Mammogram — right cranio-caudal. Patient age 64.
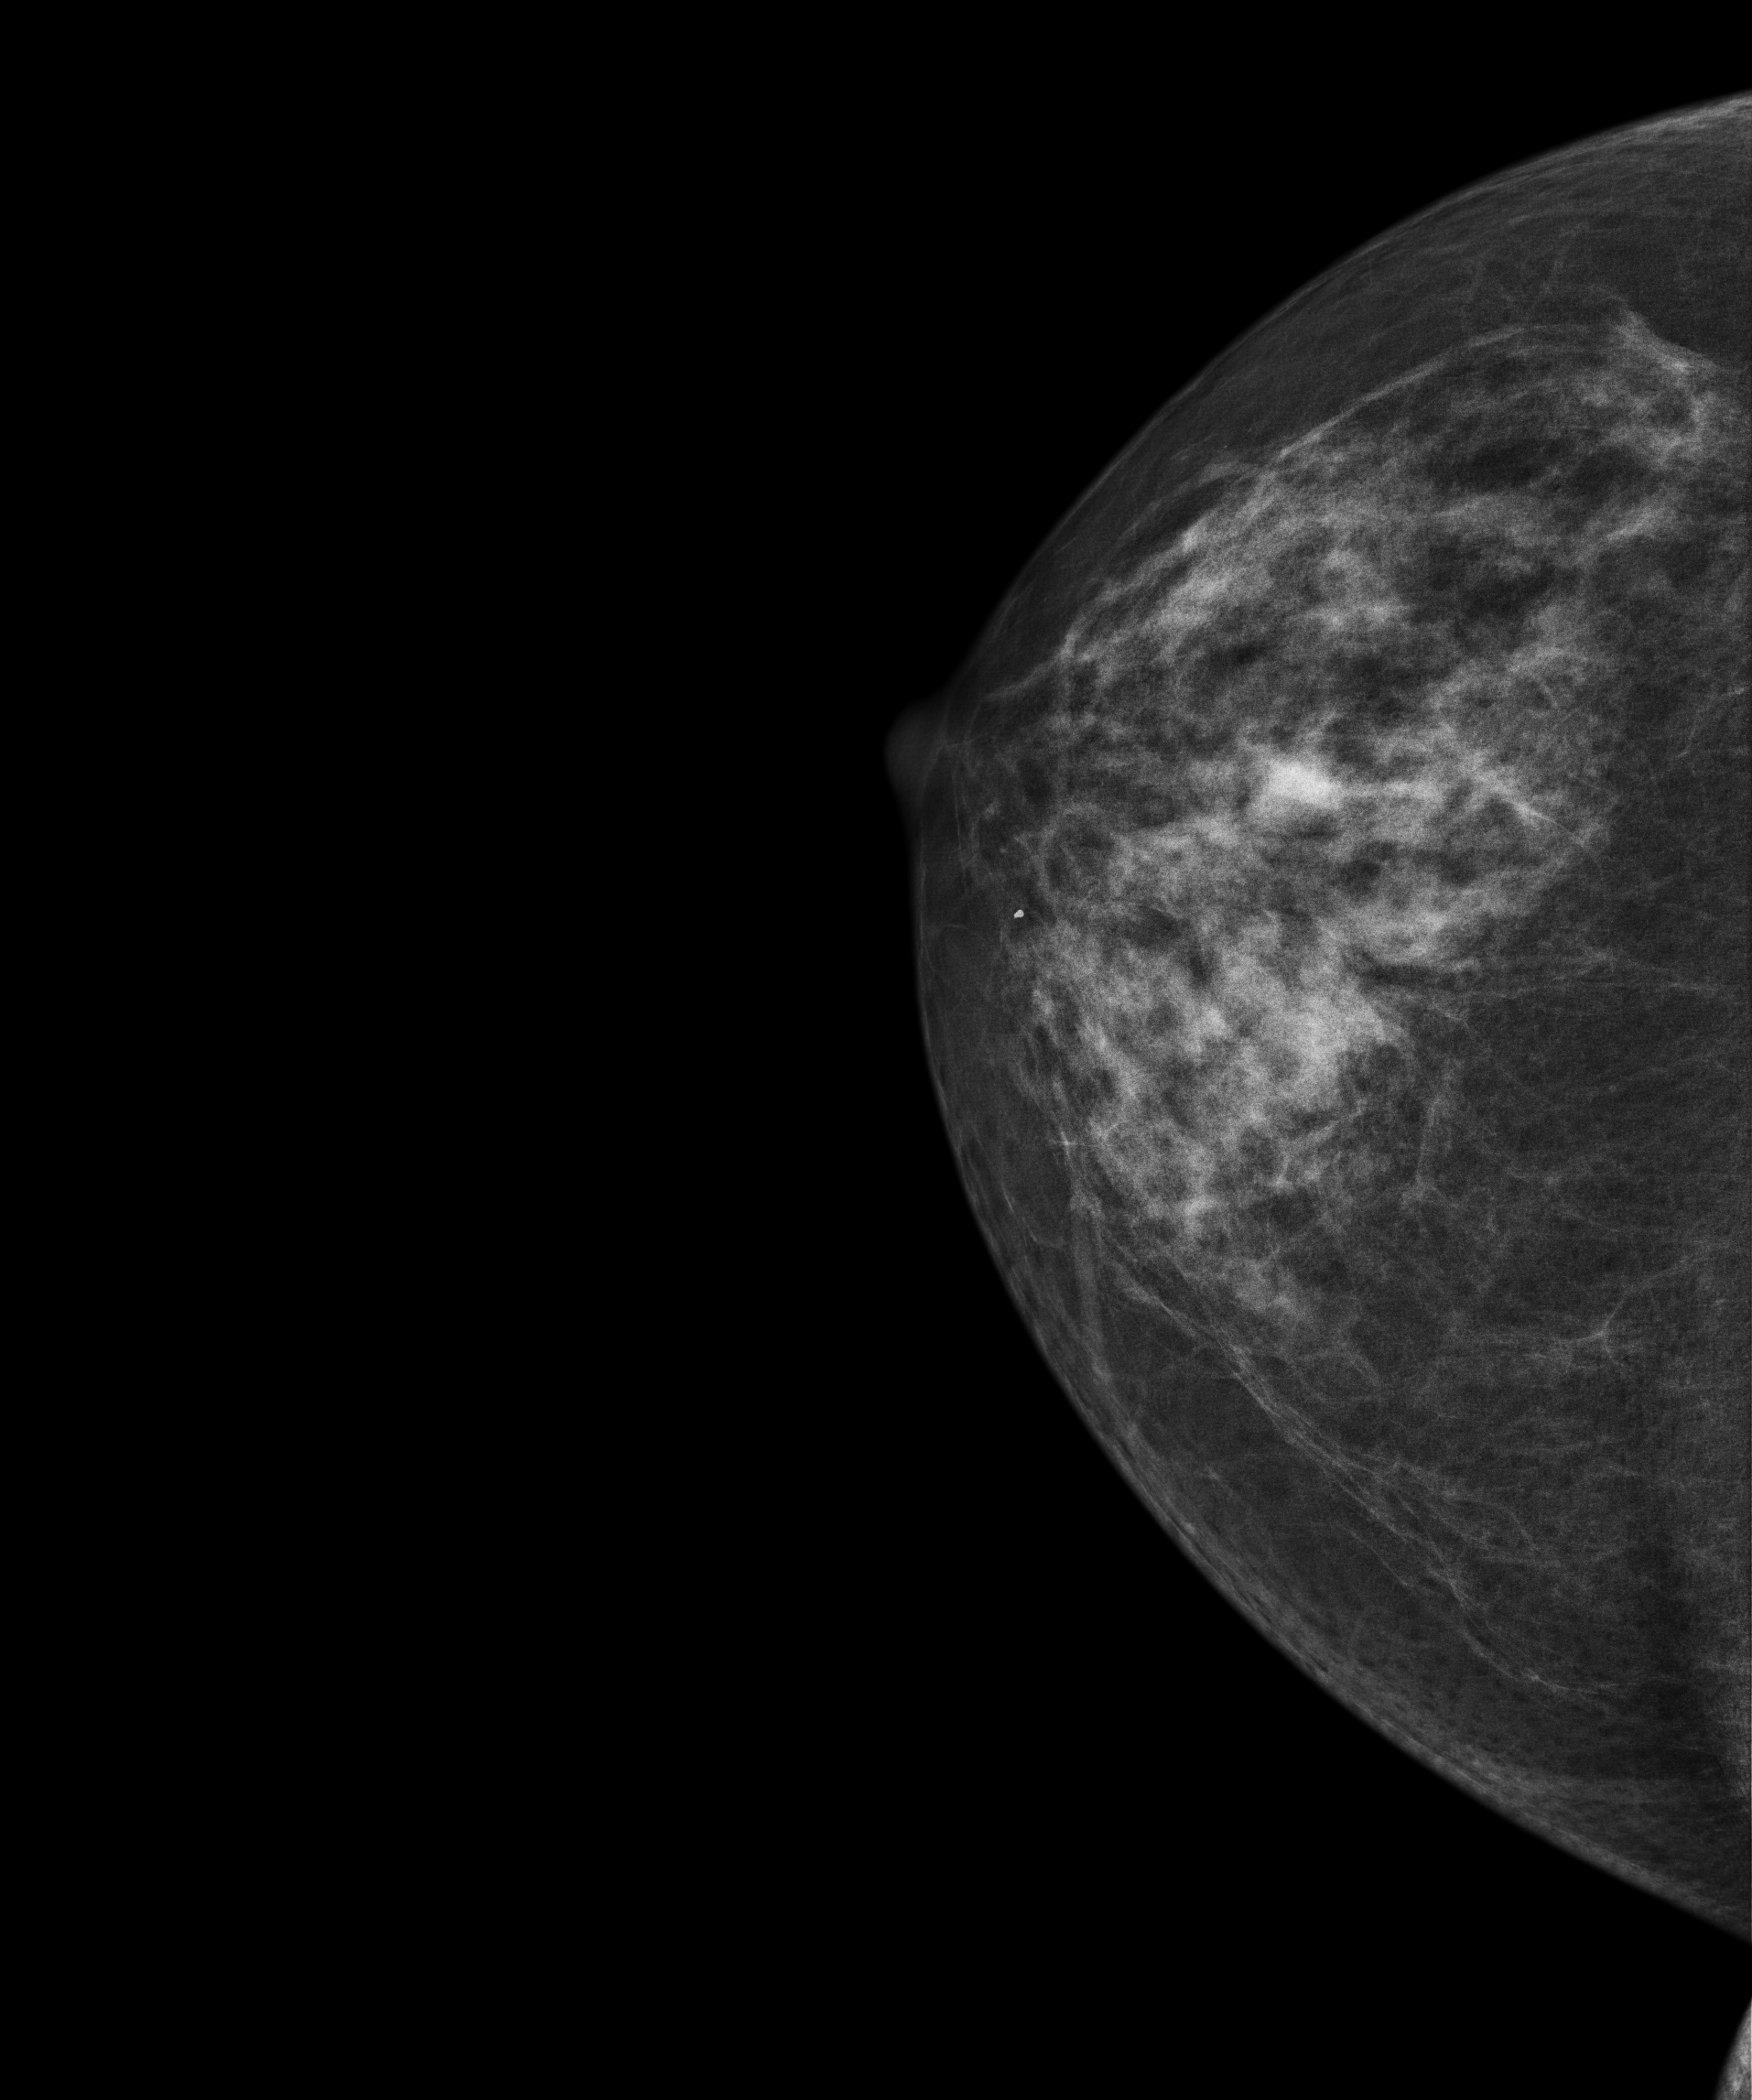
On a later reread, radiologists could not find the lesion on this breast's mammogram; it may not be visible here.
This breast has a mass, histologically confirmed benign.